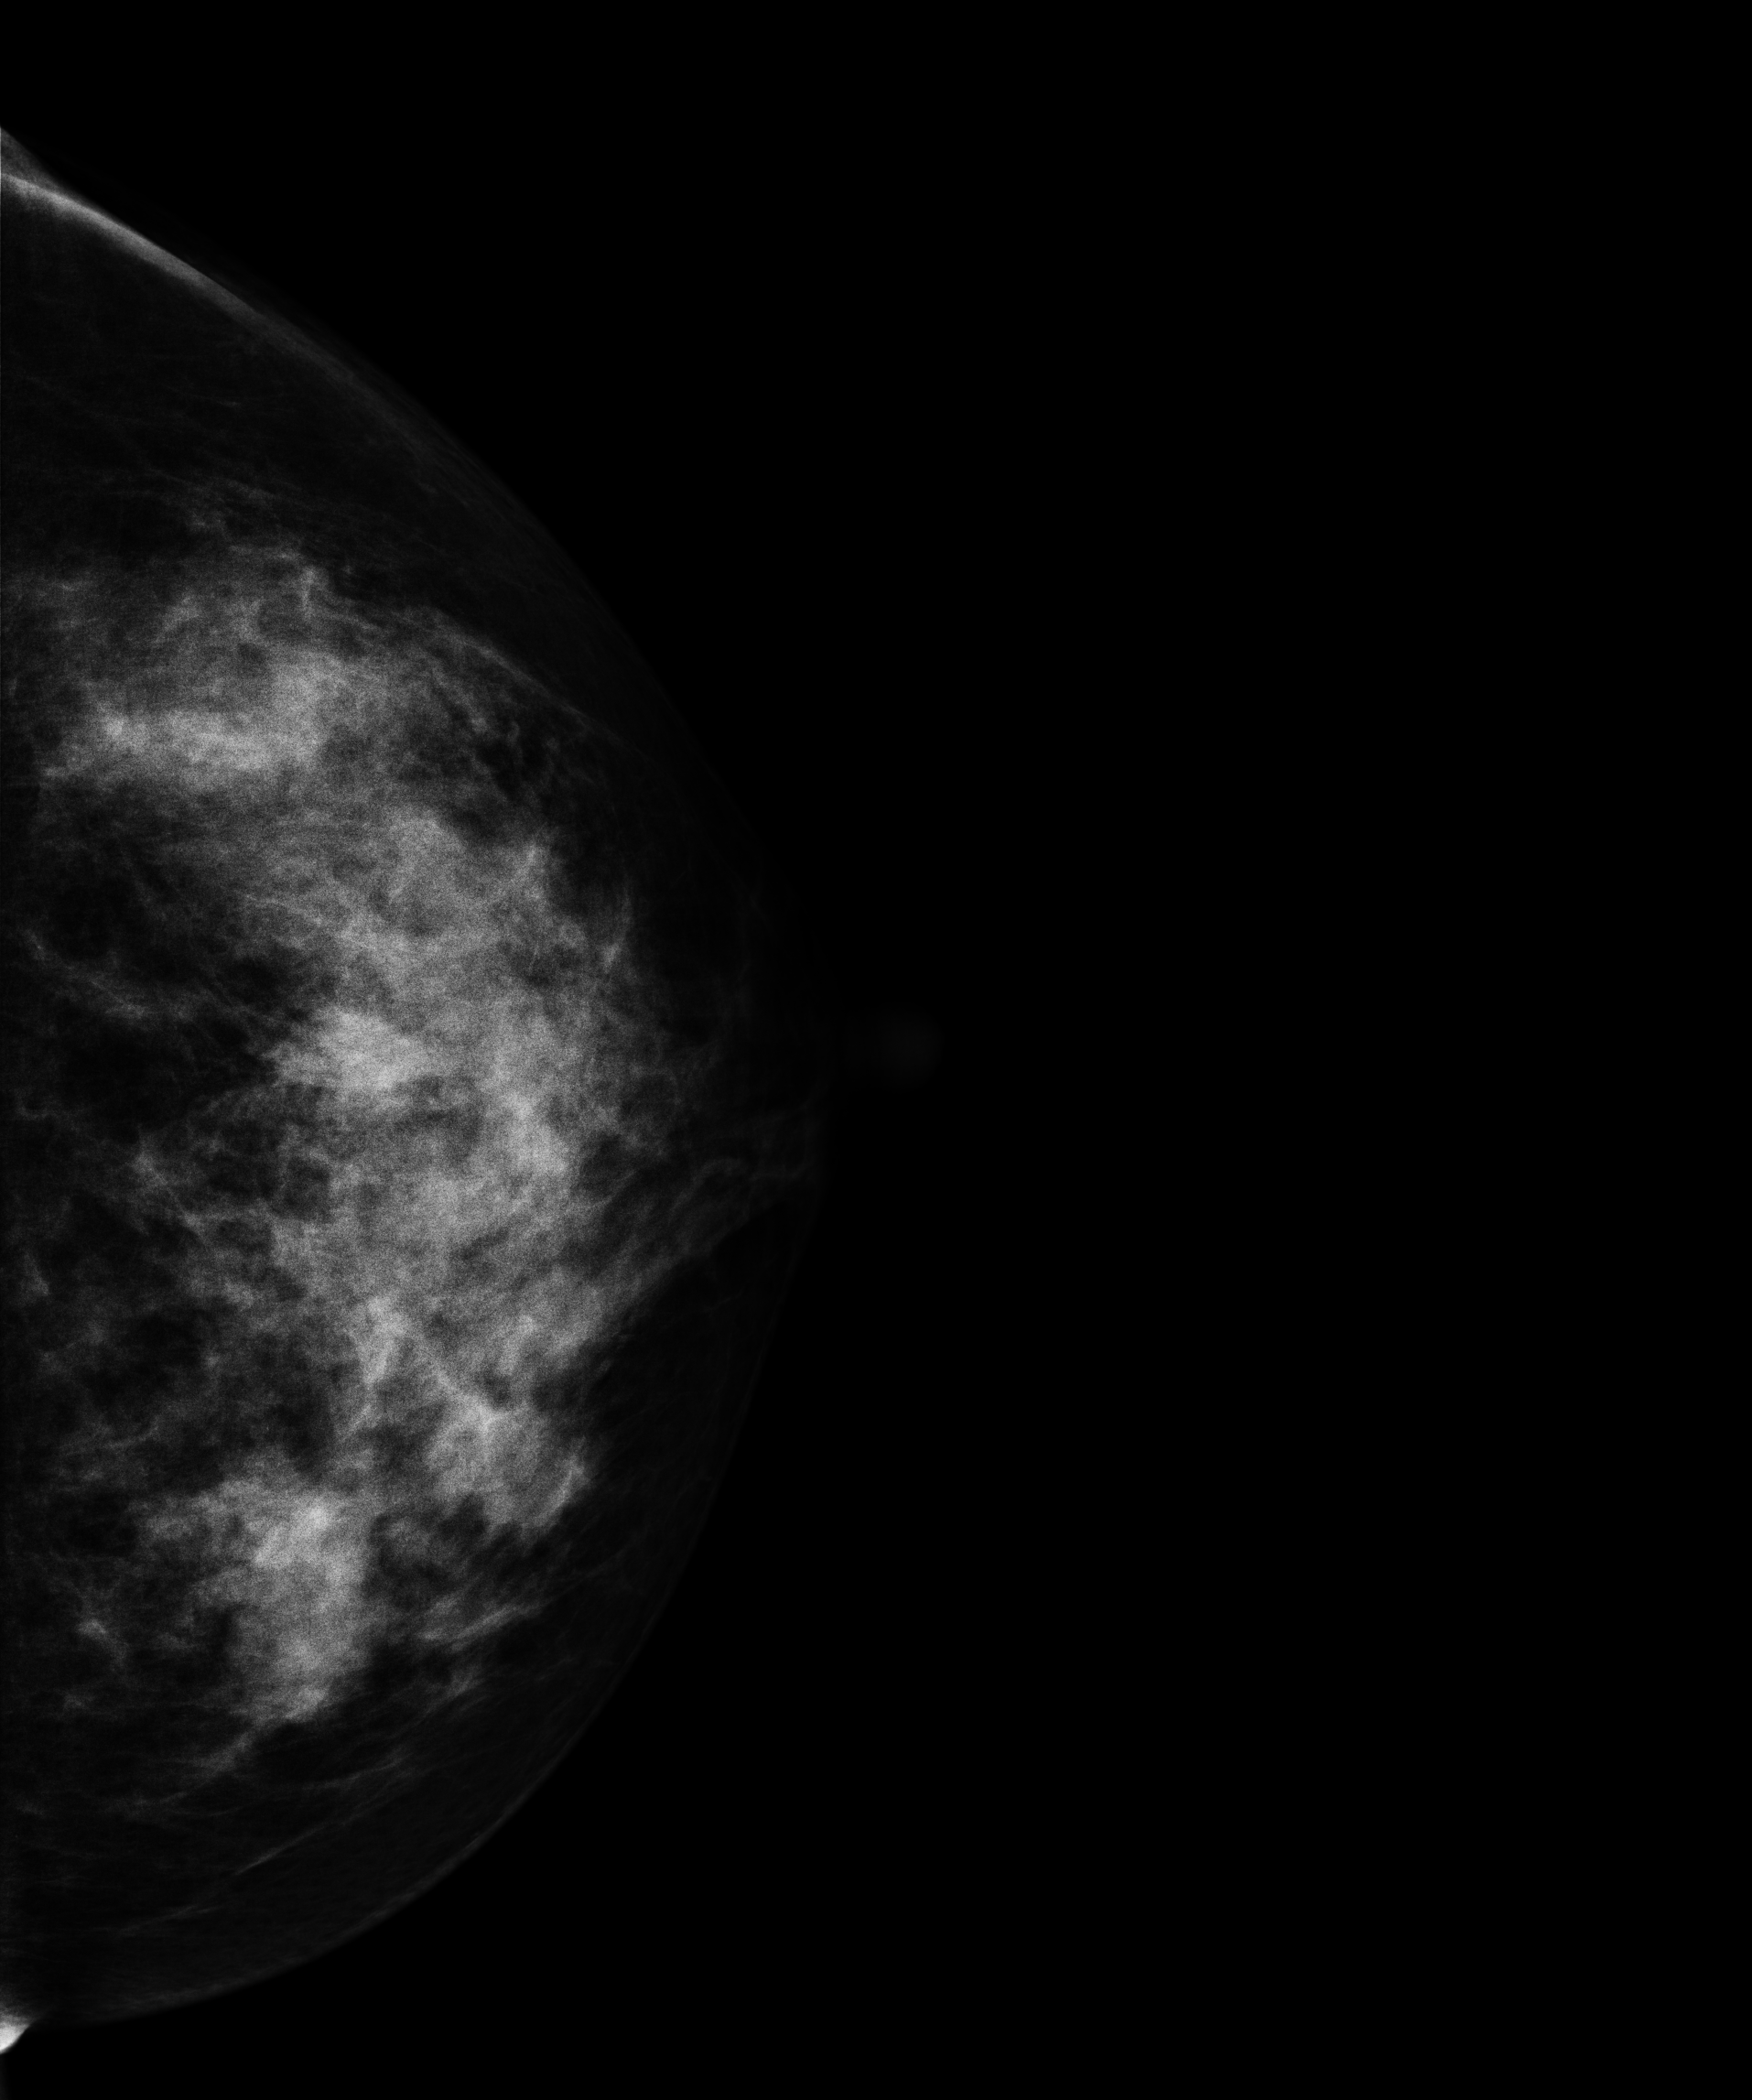
Left-breast mammogram, CC. 44 y/o patient.
This breast has a mass, histologically confirmed malignant. Molecular subtype: luminal B.